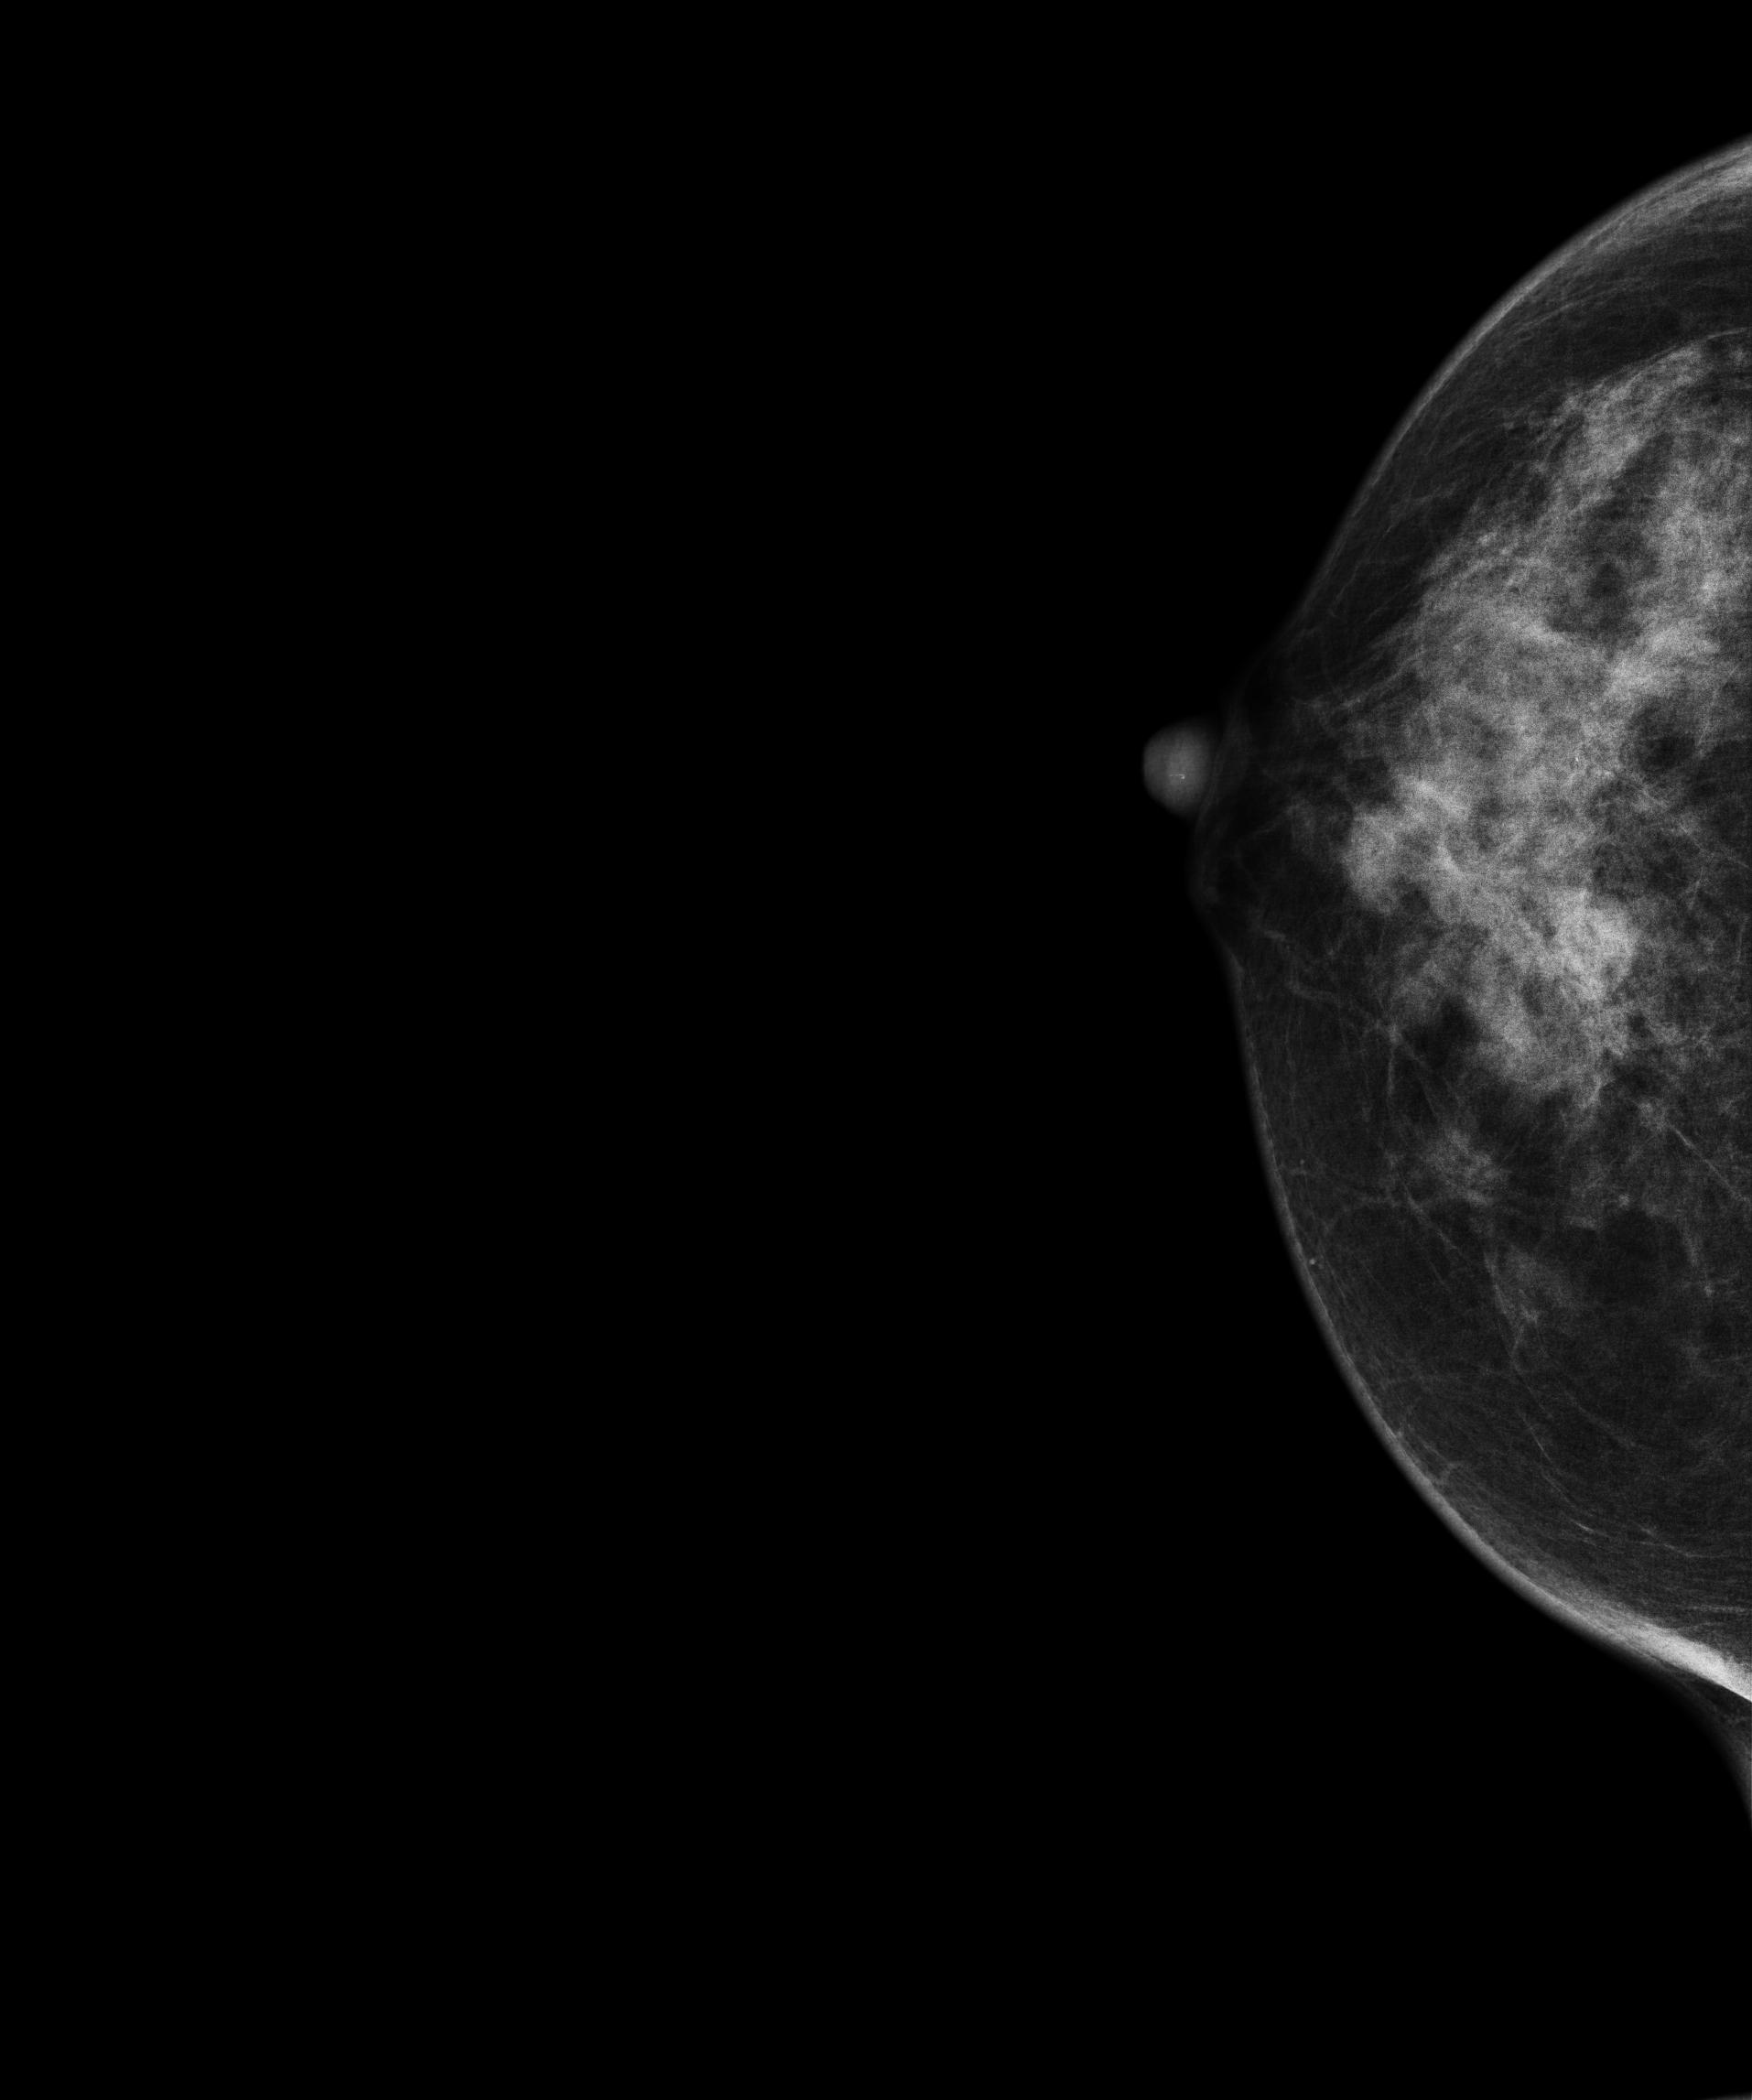
Right-breast mammogram, cranio-caudal. 47-year-old patient.
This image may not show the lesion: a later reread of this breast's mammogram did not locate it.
This breast has a mass, histologically confirmed malignant.